Mammogram — left cranio-caudal. 40 y/o patient.
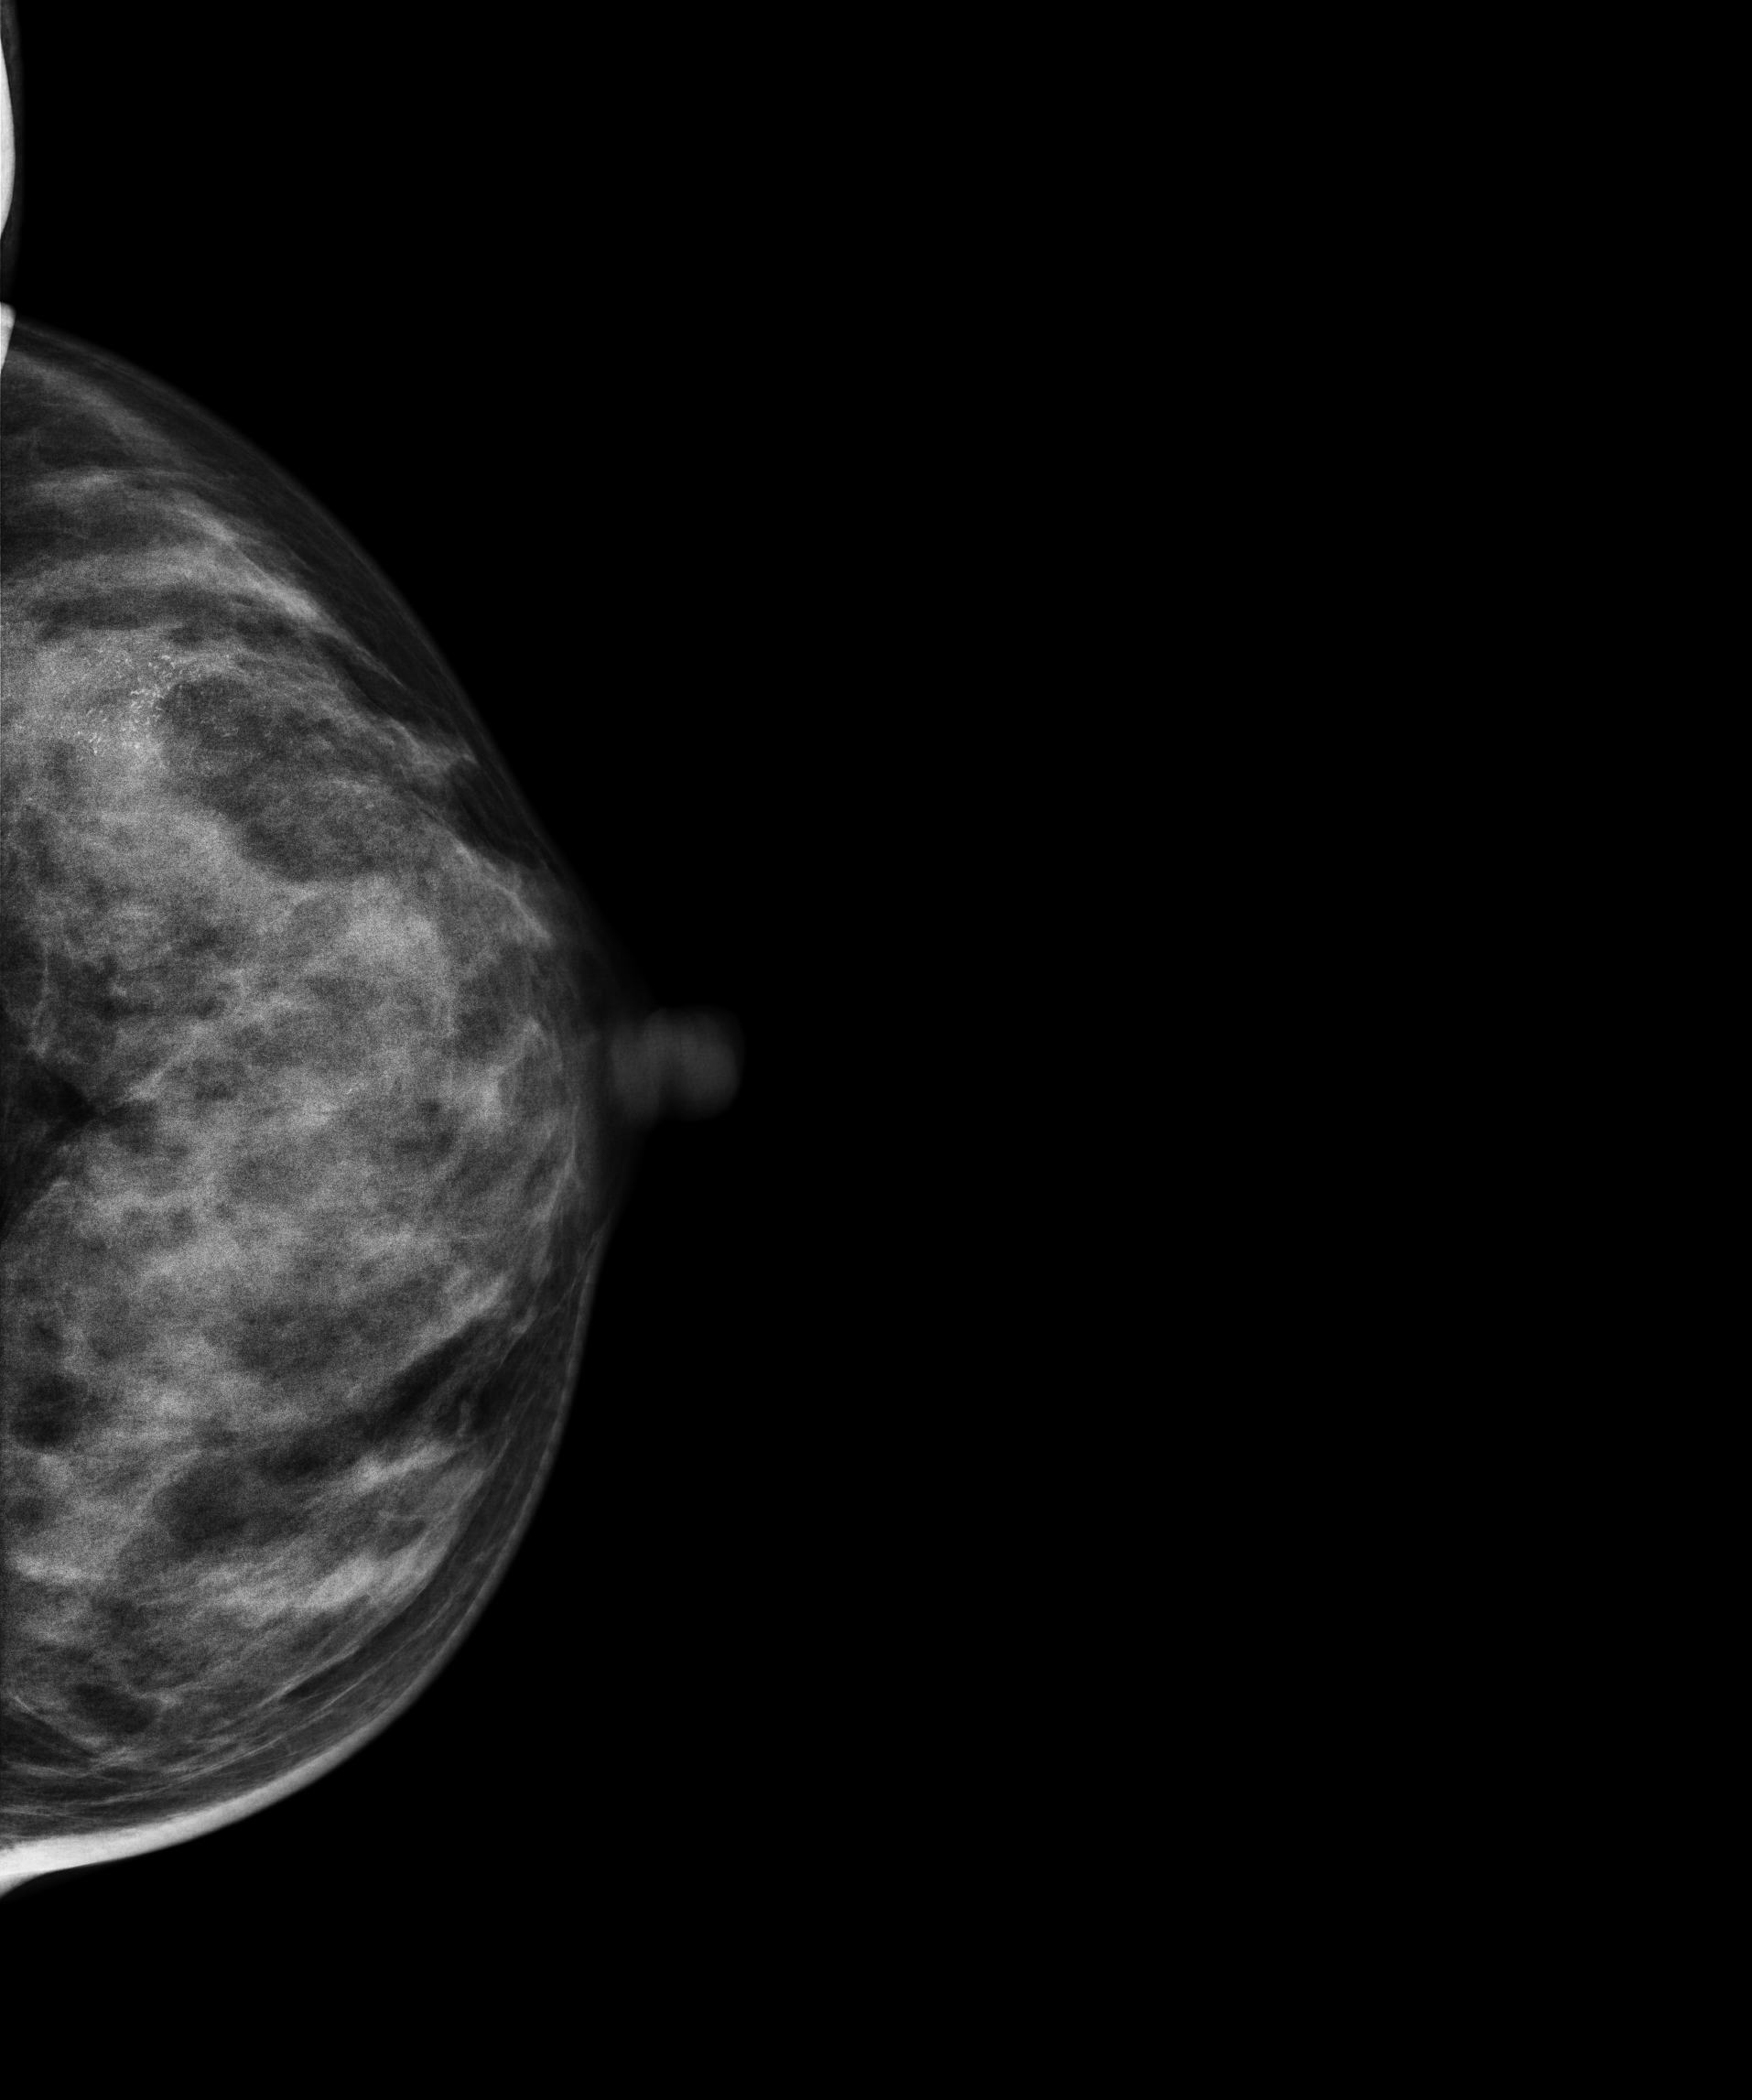
This breast has calcifications, biopsy-confirmed malignant.